Mammogram, left breast, cranio-caudal view. 44 y/o patient.
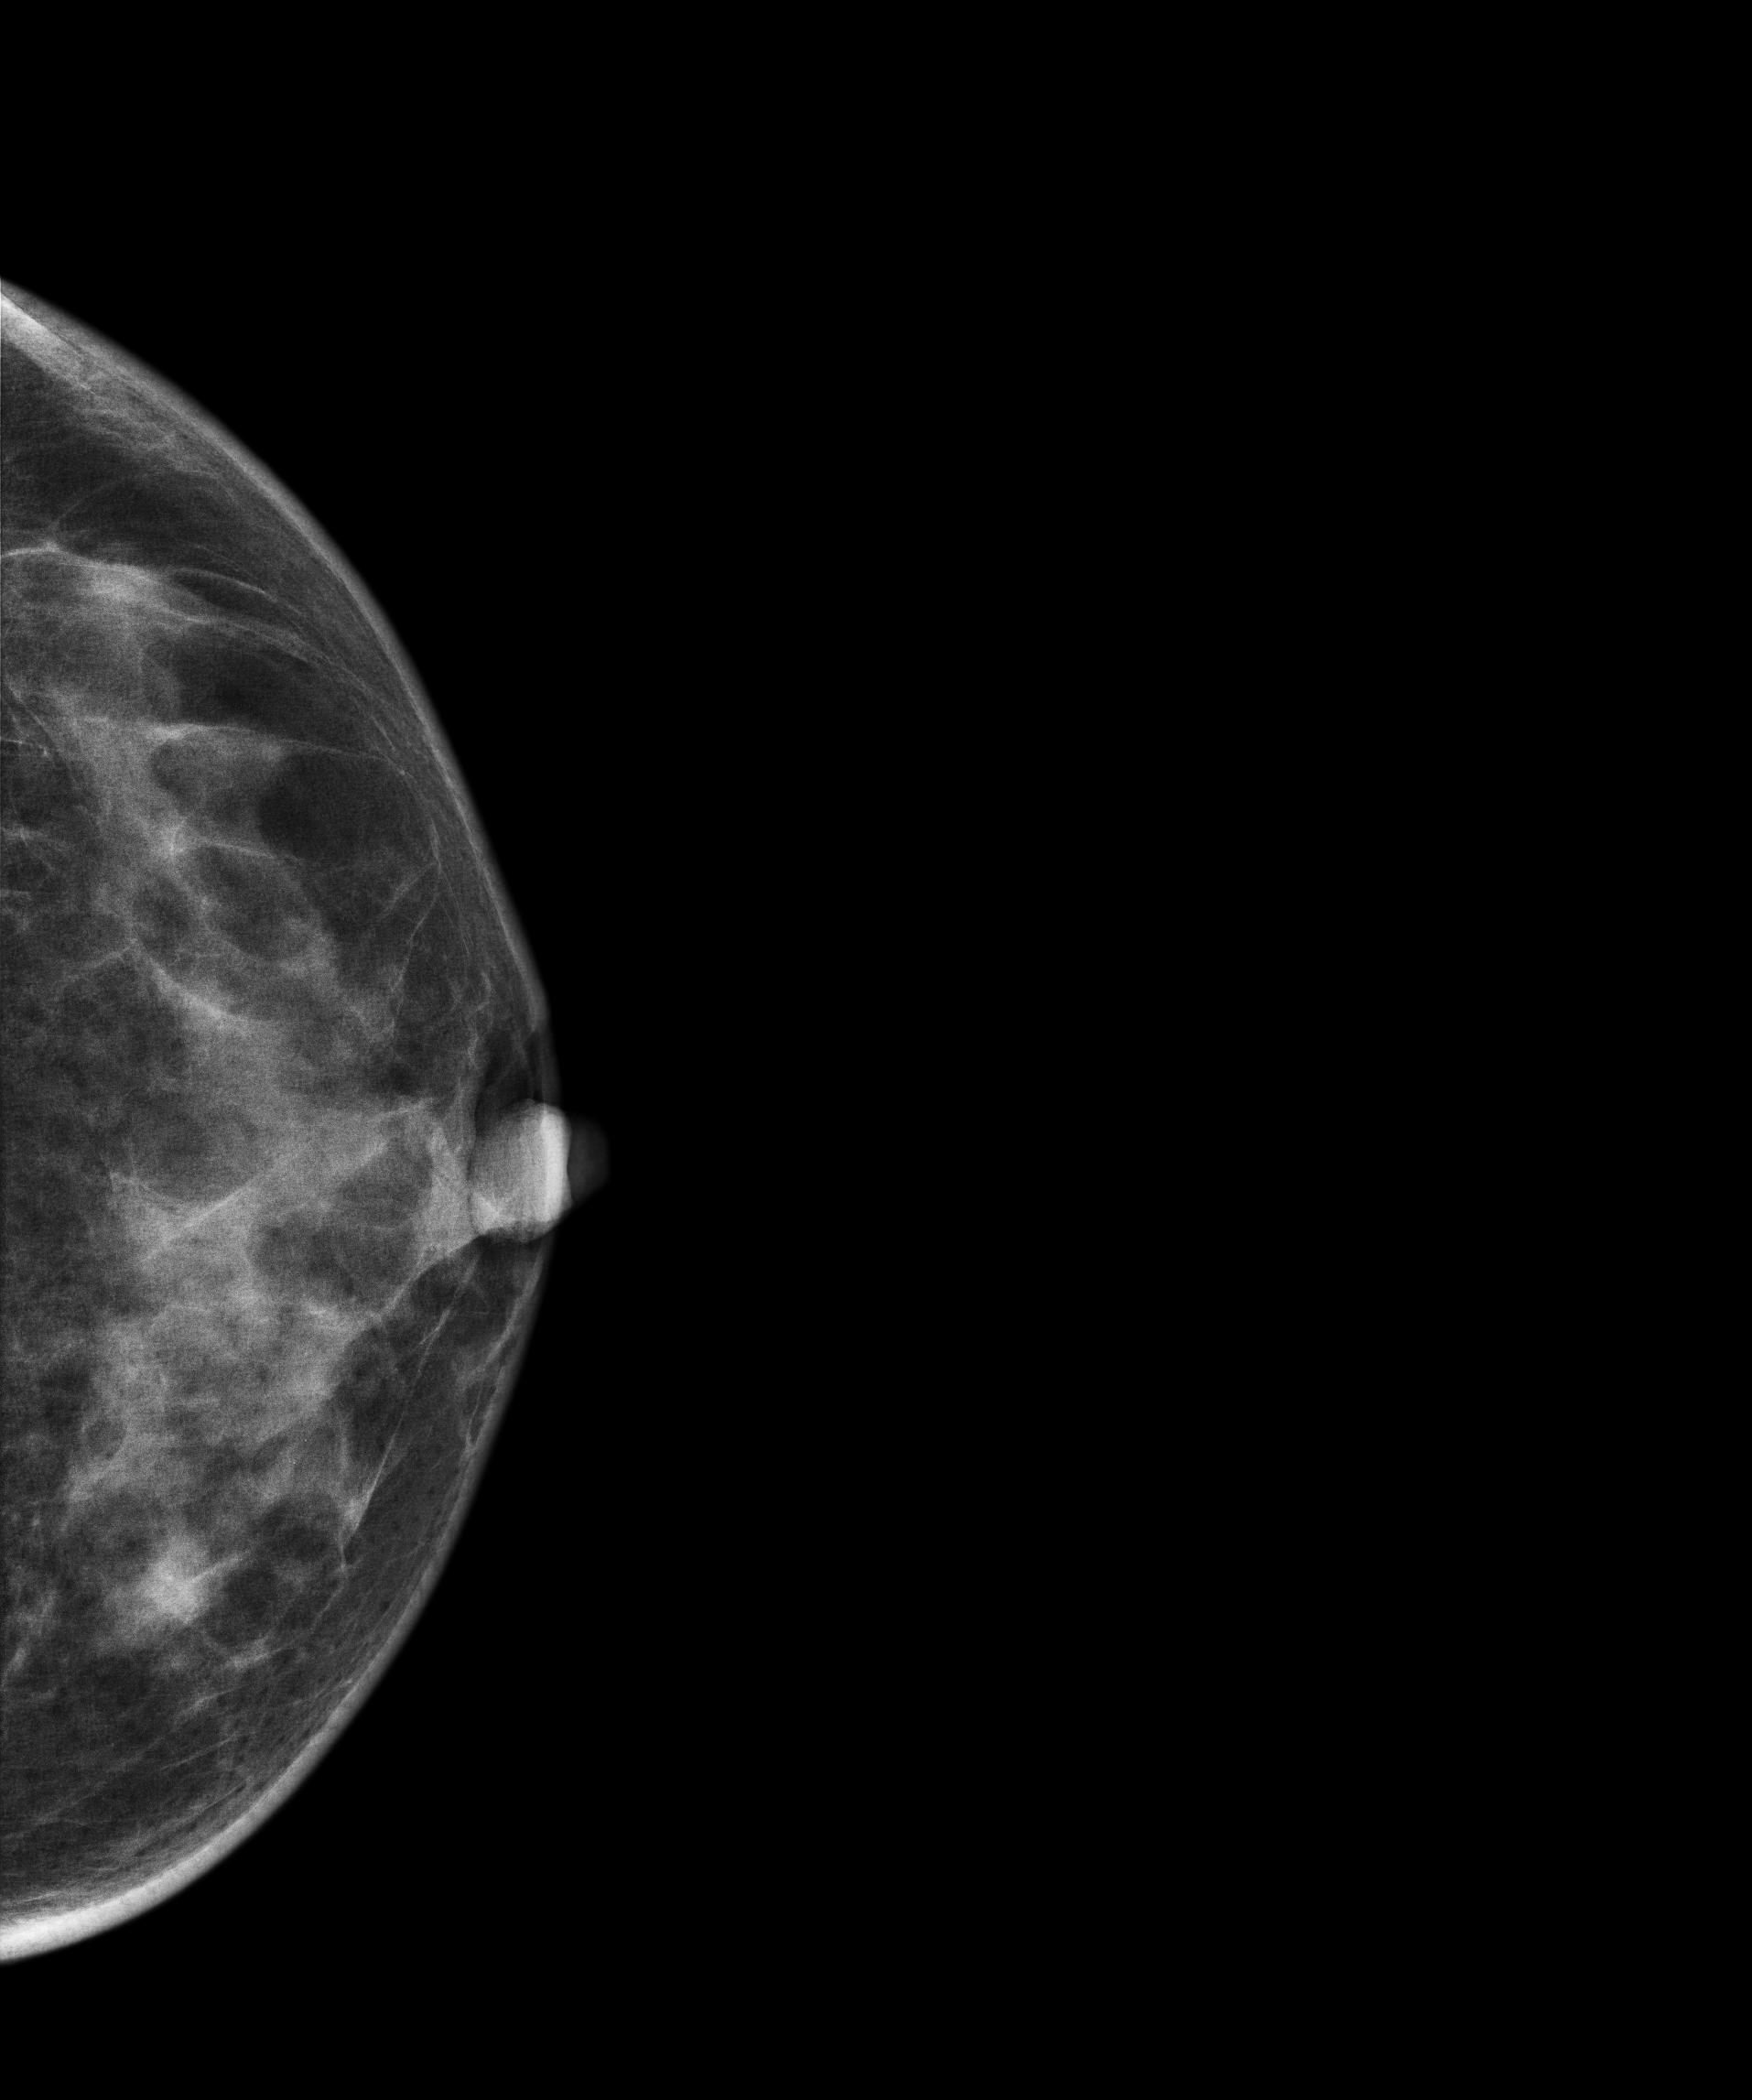
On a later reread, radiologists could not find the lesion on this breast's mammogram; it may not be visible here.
This breast has a mass, biopsy-confirmed malignant. Molecular subtype: luminal B.